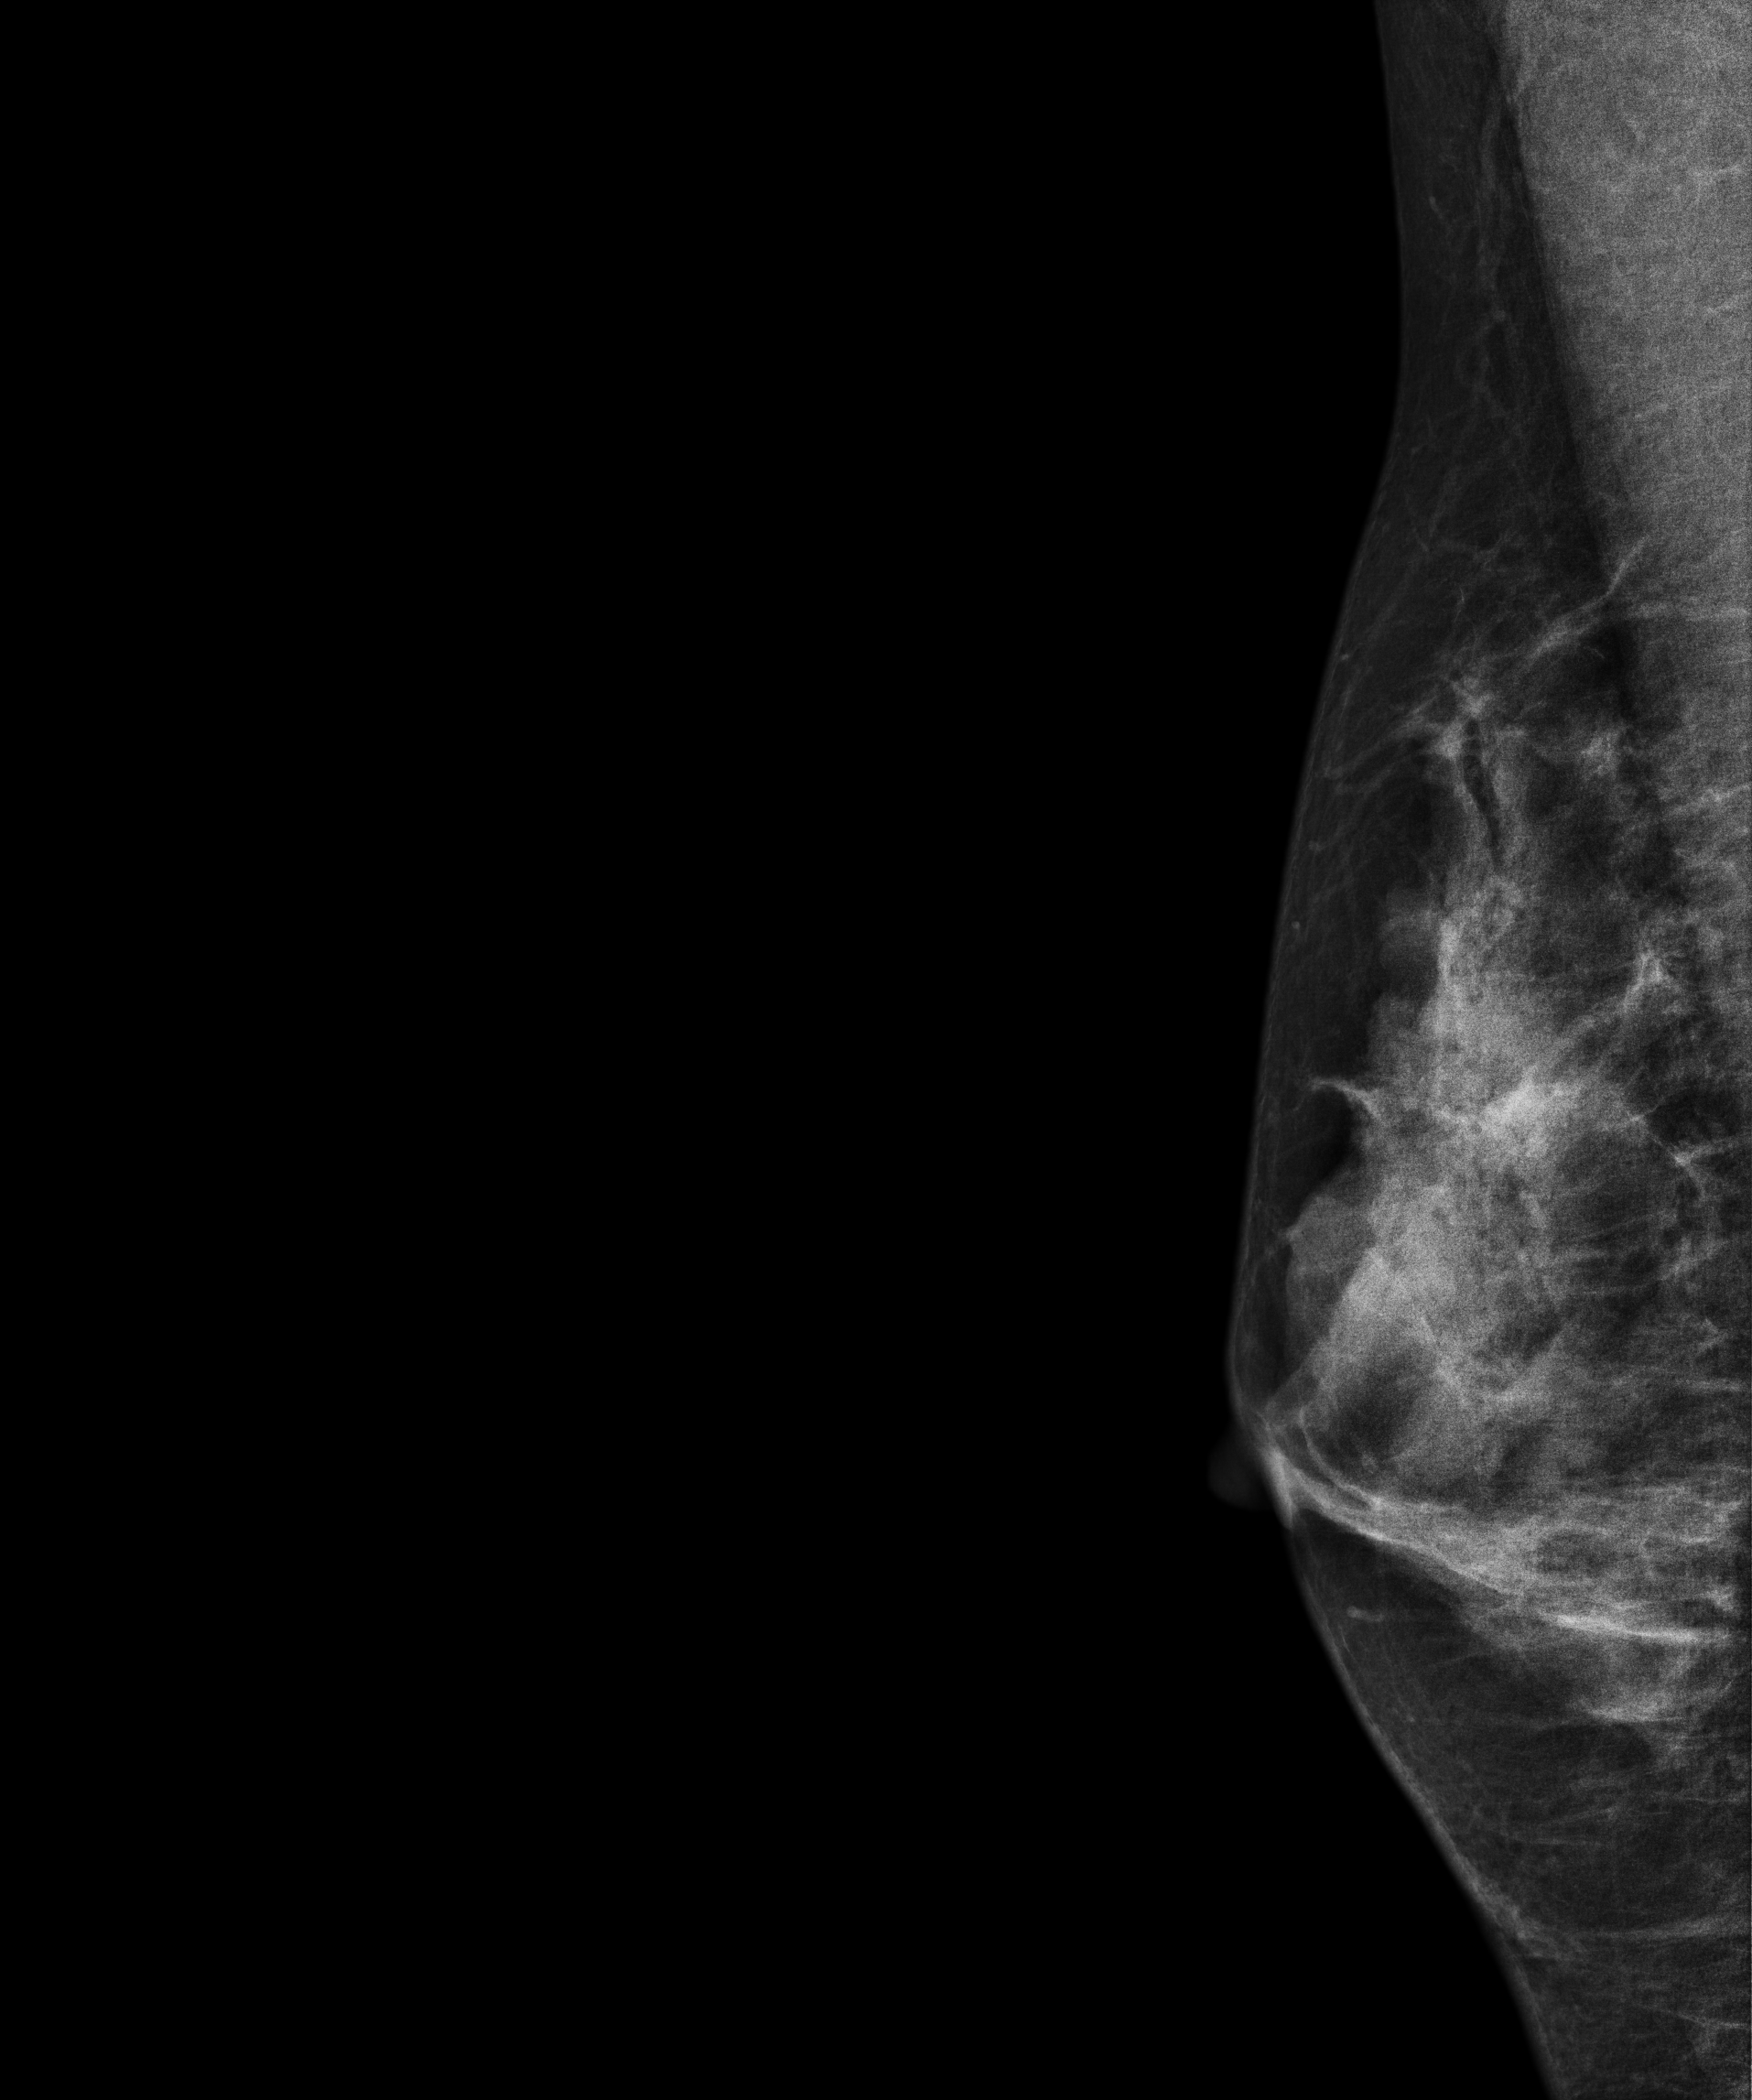
Right-breast mammogram, MLO. Patient age 32.
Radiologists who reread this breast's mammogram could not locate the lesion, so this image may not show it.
This breast has a mass, biopsy-proven benign.